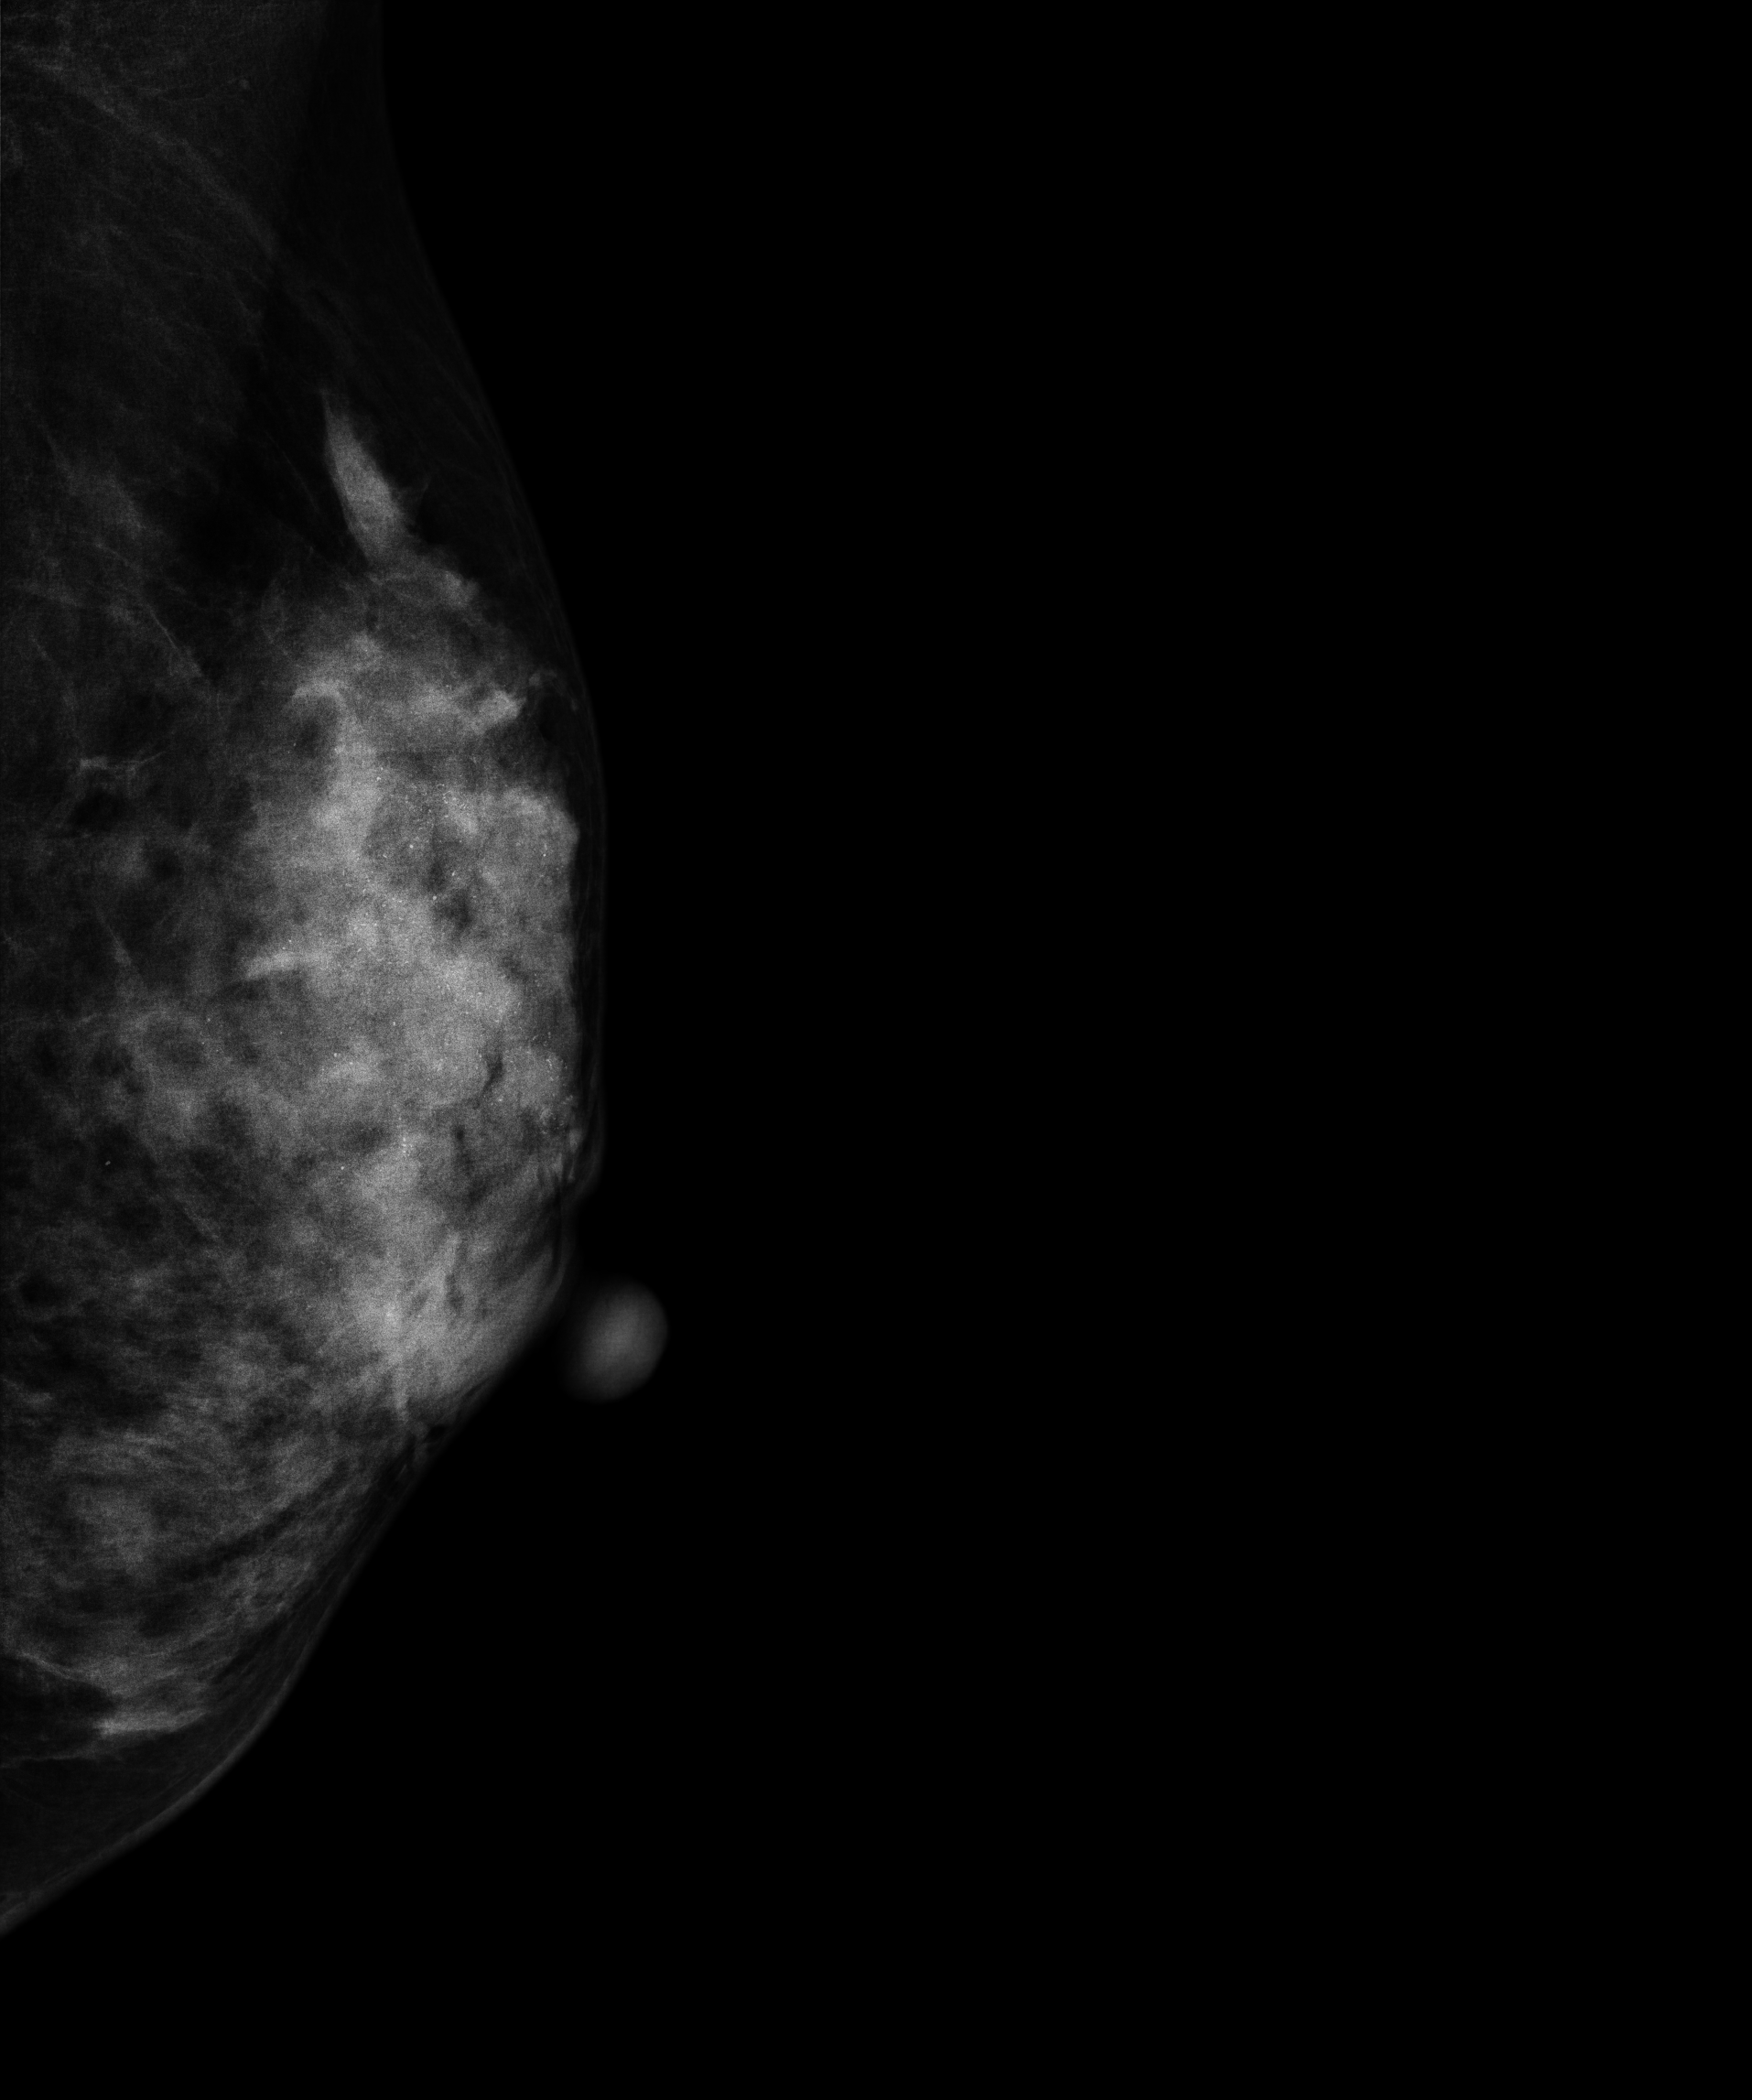
Mammogram, left breast, medio-lateral oblique view. 38 y/o patient.
This breast has calcifications, biopsy-proven malignant. Molecular subtype: luminal B.